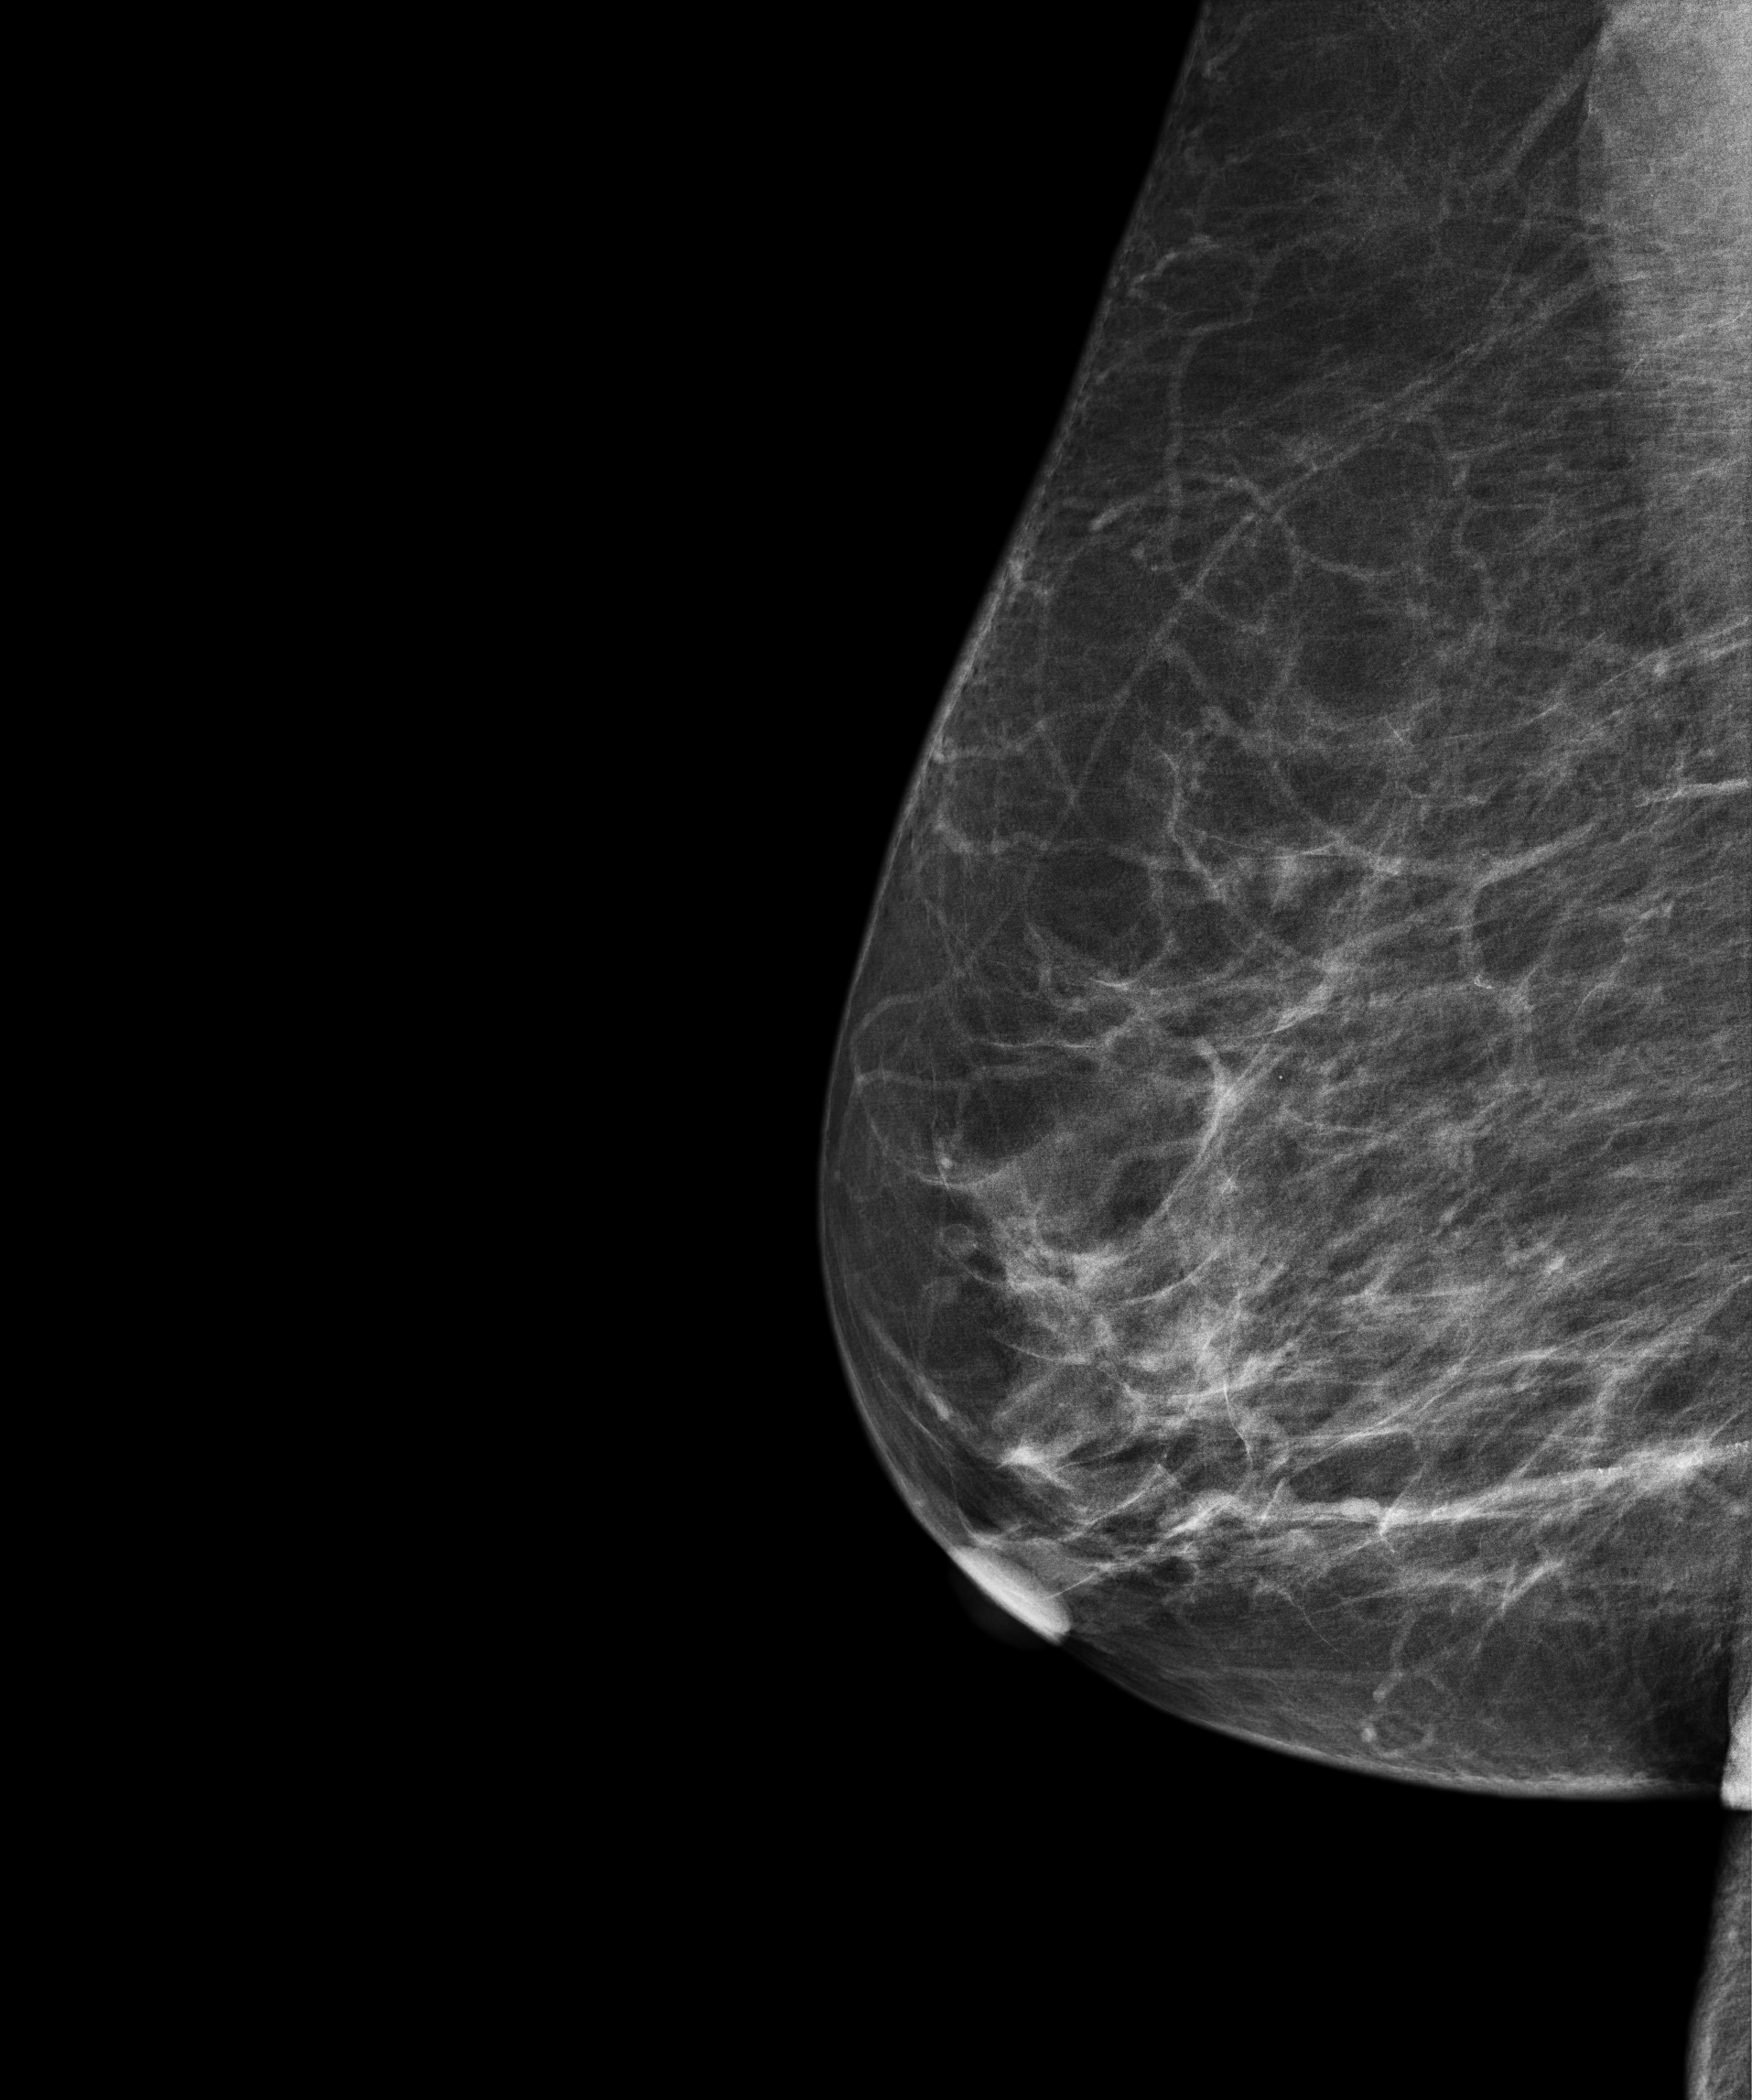
Mammogram, right breast, medio-lateral oblique view. Patient age 73.
Contralateral breast — no documented abnormality on this side.